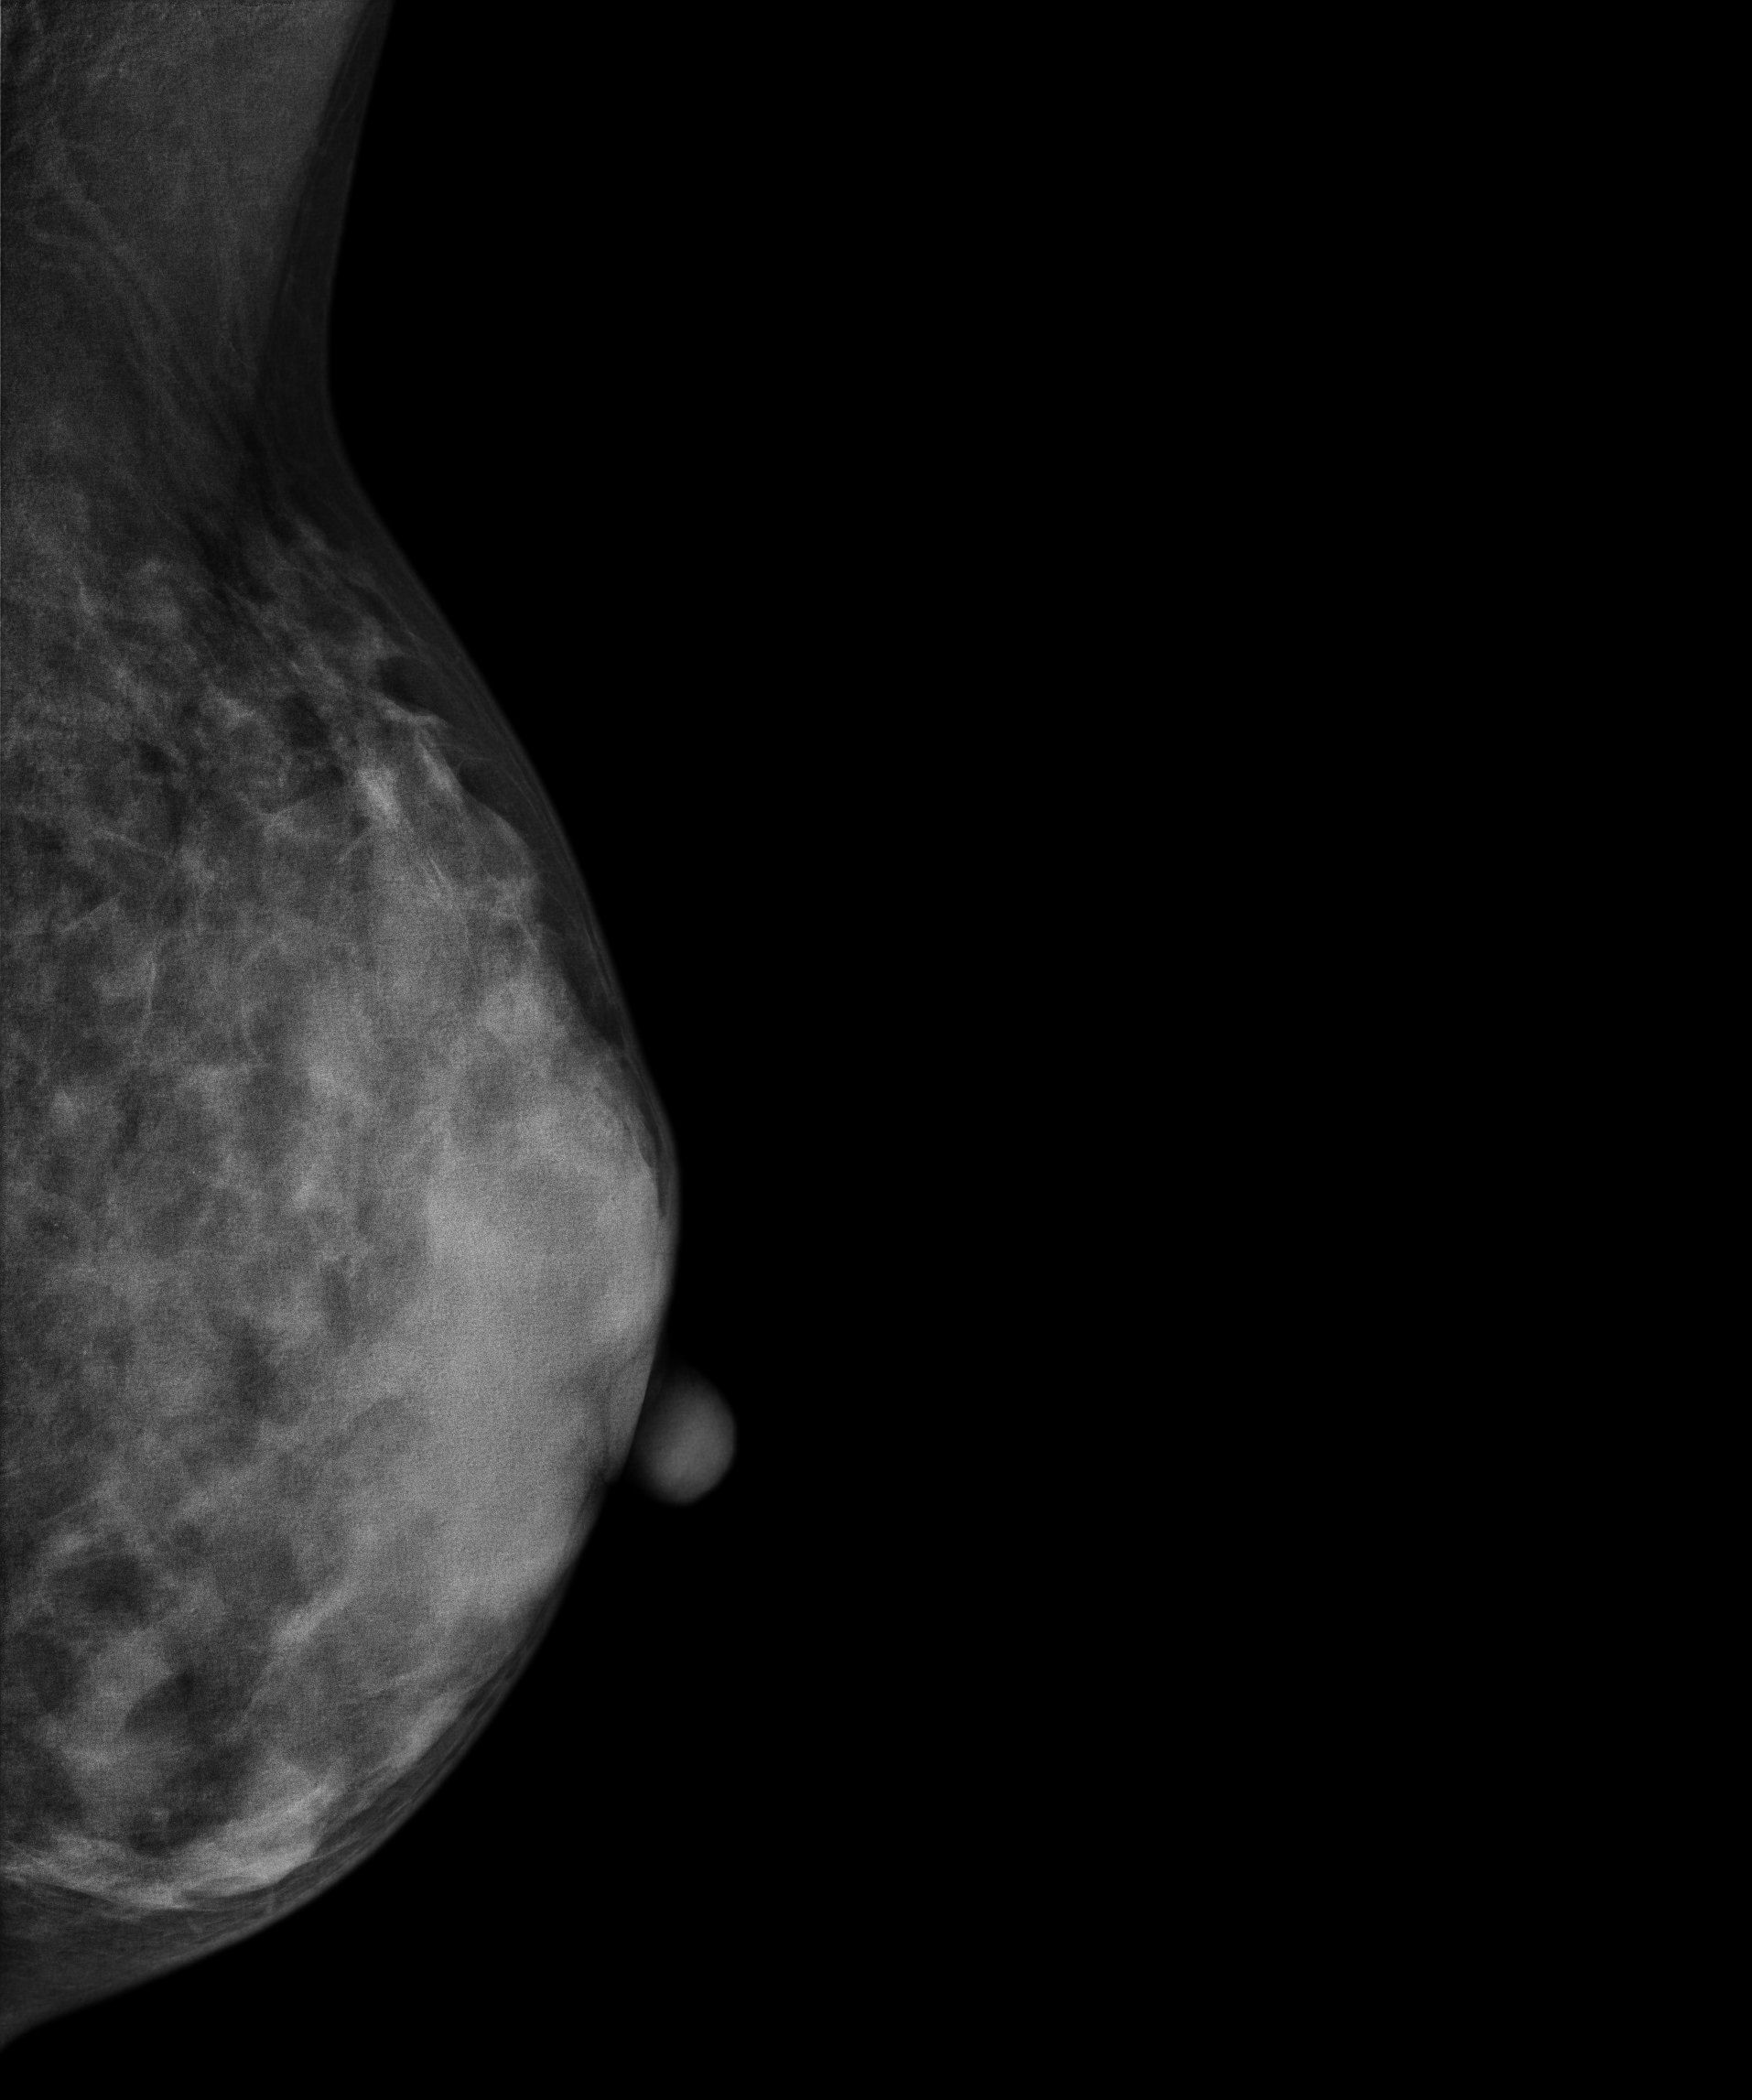
MLO mammogram of the left breast. 42-year-old patient.
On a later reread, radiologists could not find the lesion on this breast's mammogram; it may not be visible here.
This breast has a mass, histologically confirmed malignant.